Mammogram, right breast, CC view. 45-year-old patient.
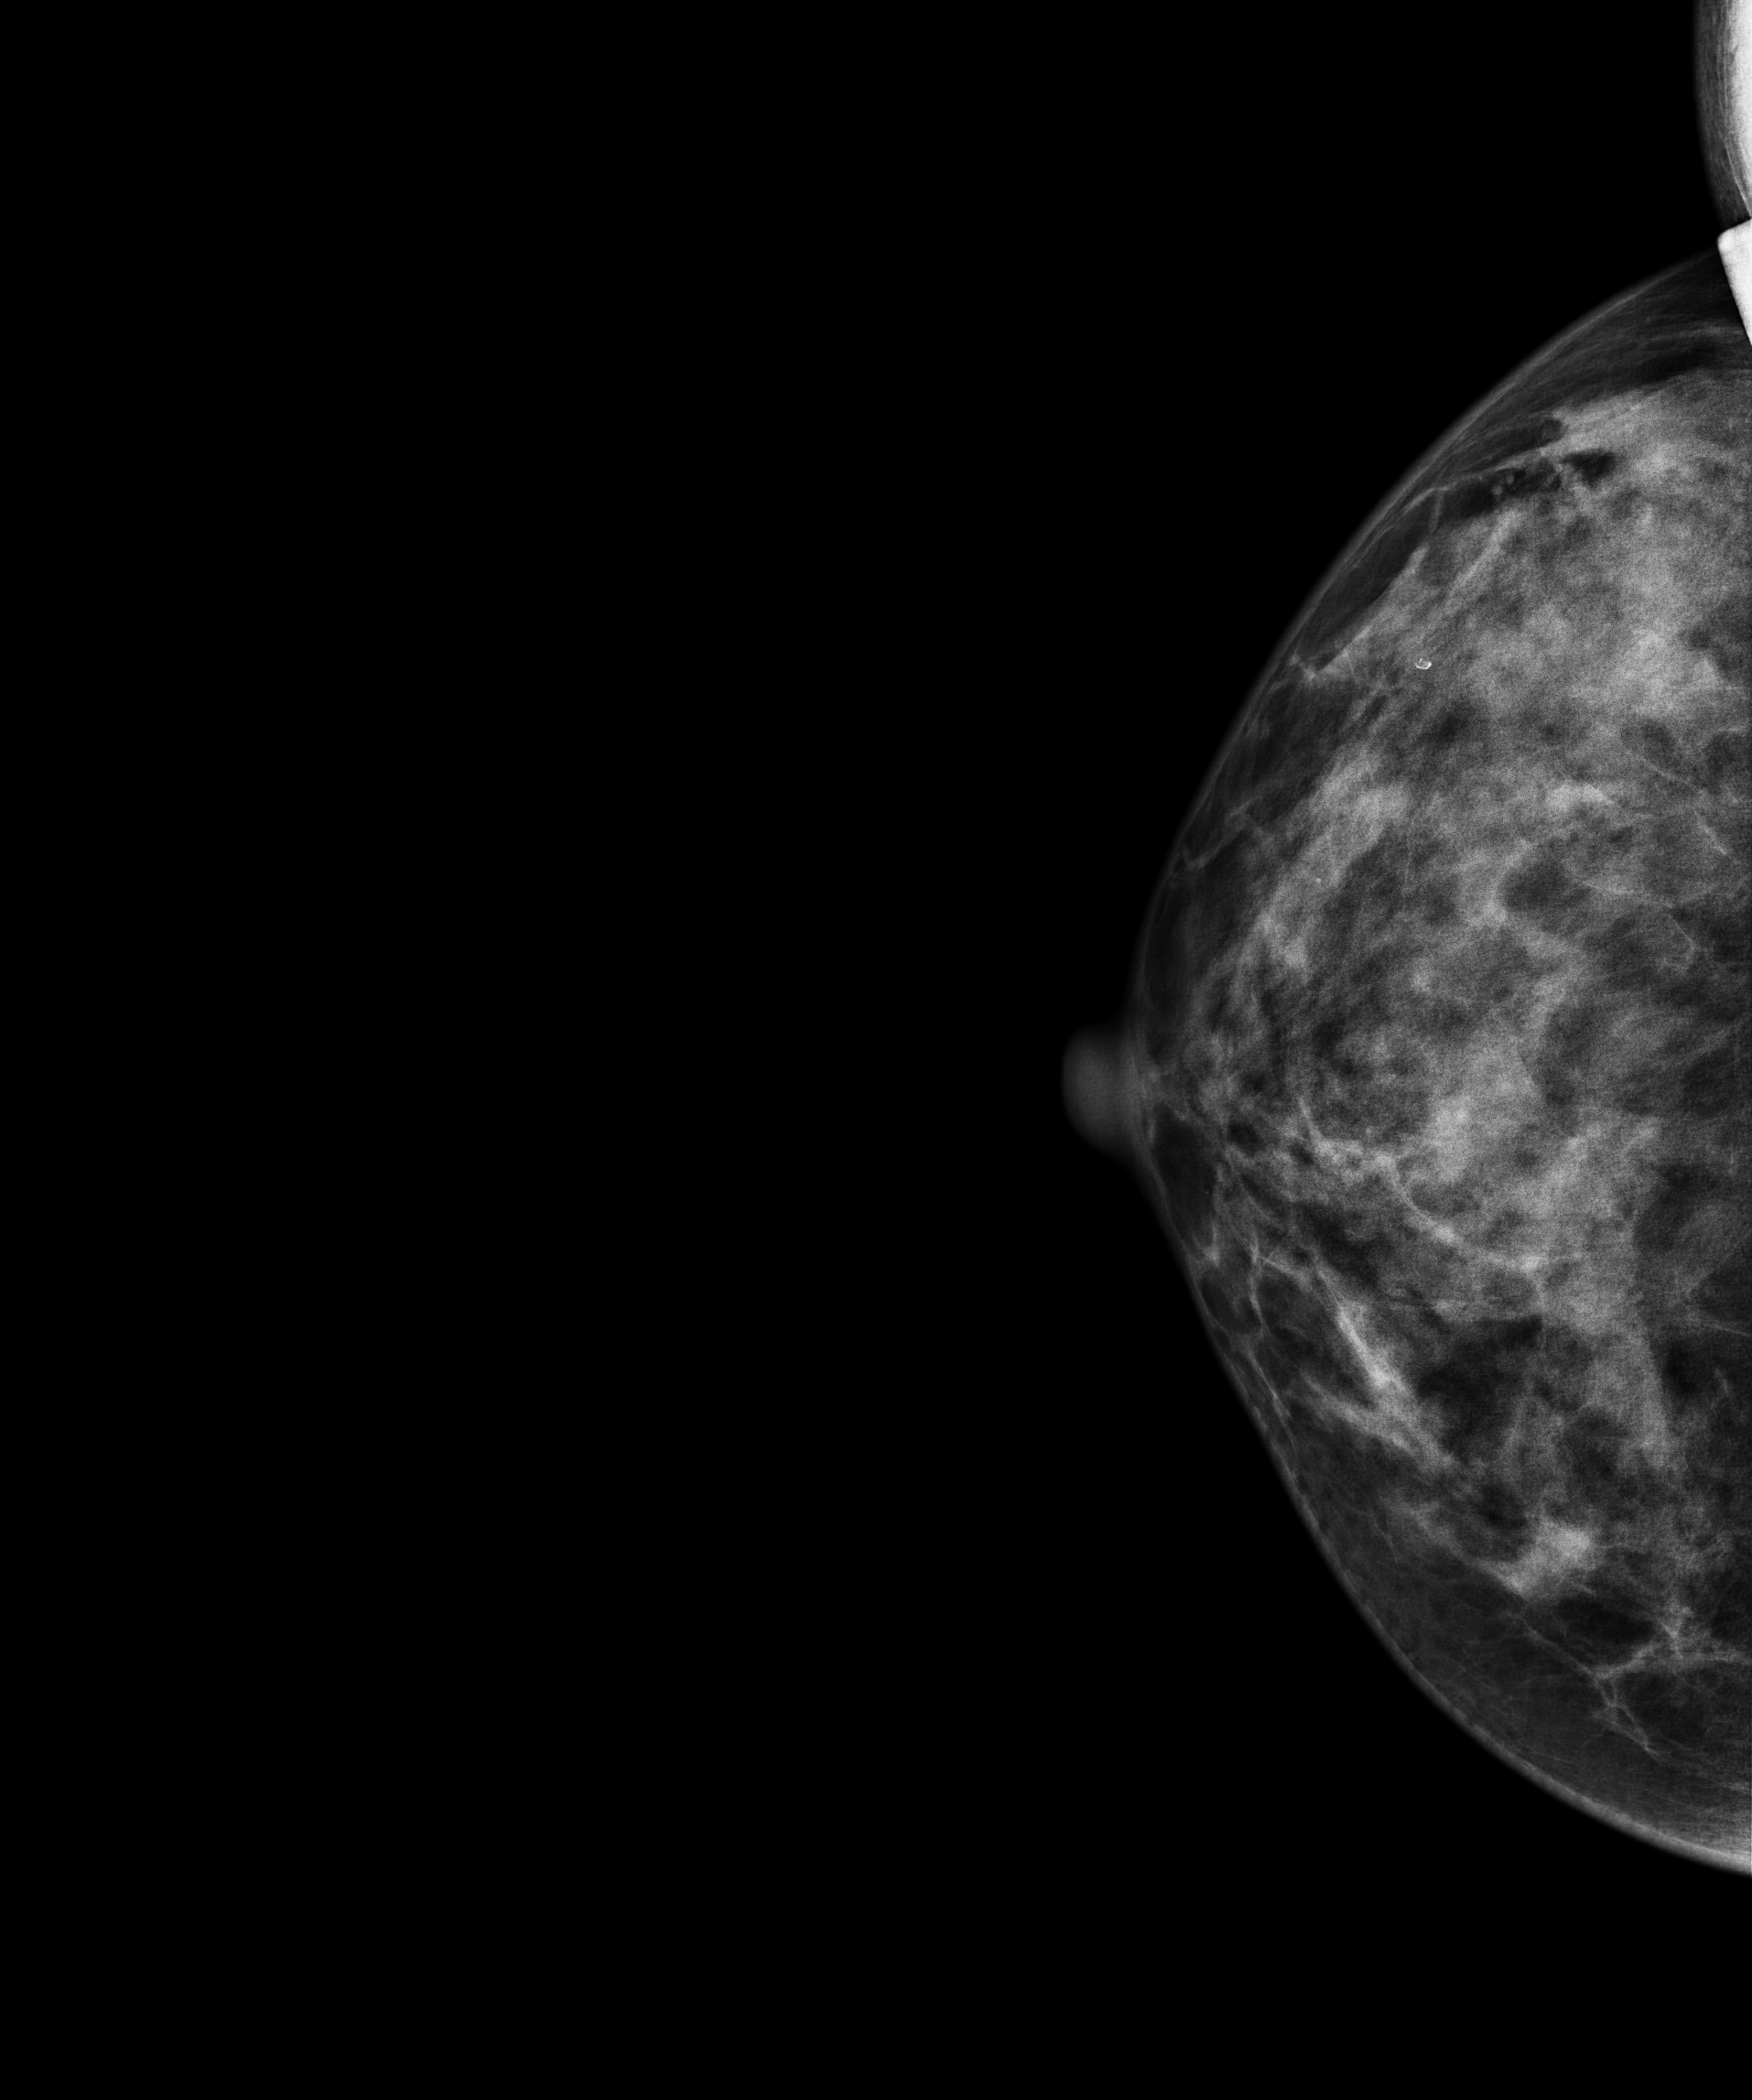
This breast has a mass and calcifications, histologically confirmed malignant. Molecular subtype: triple-negative.